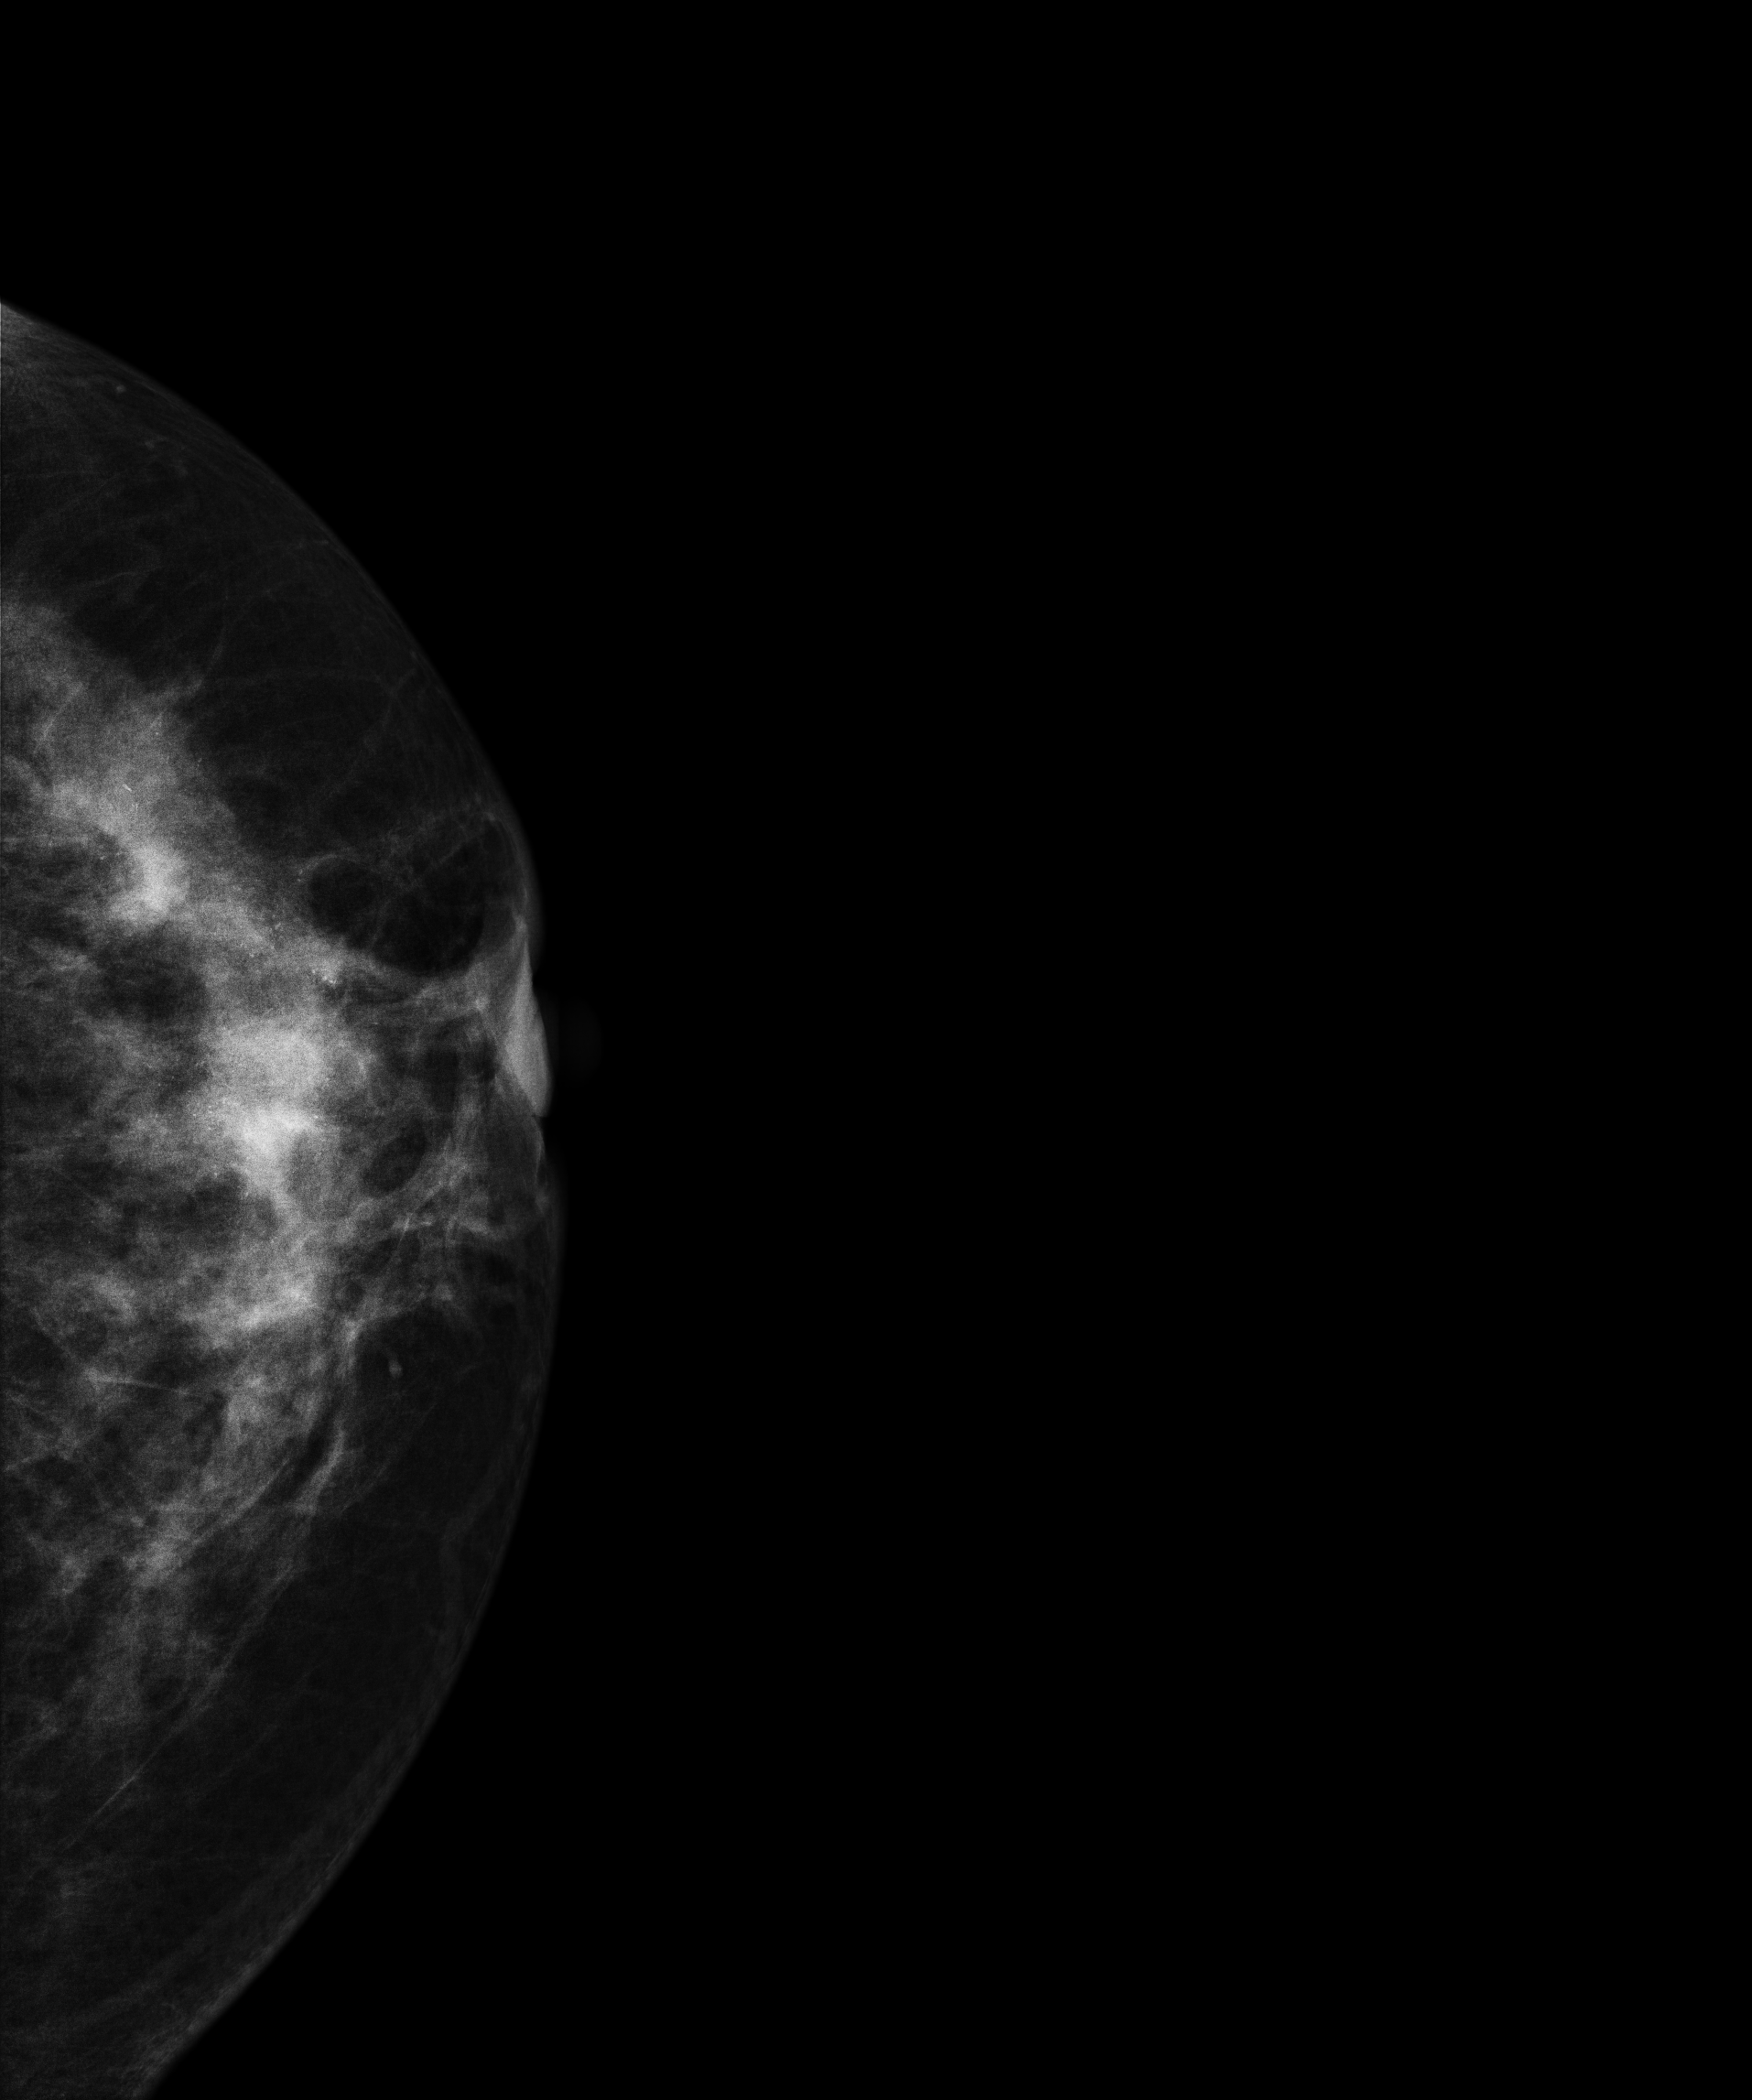
Mammogram, left breast, CC view. Patient age 46.
This breast has calcifications, histologically confirmed malignant.